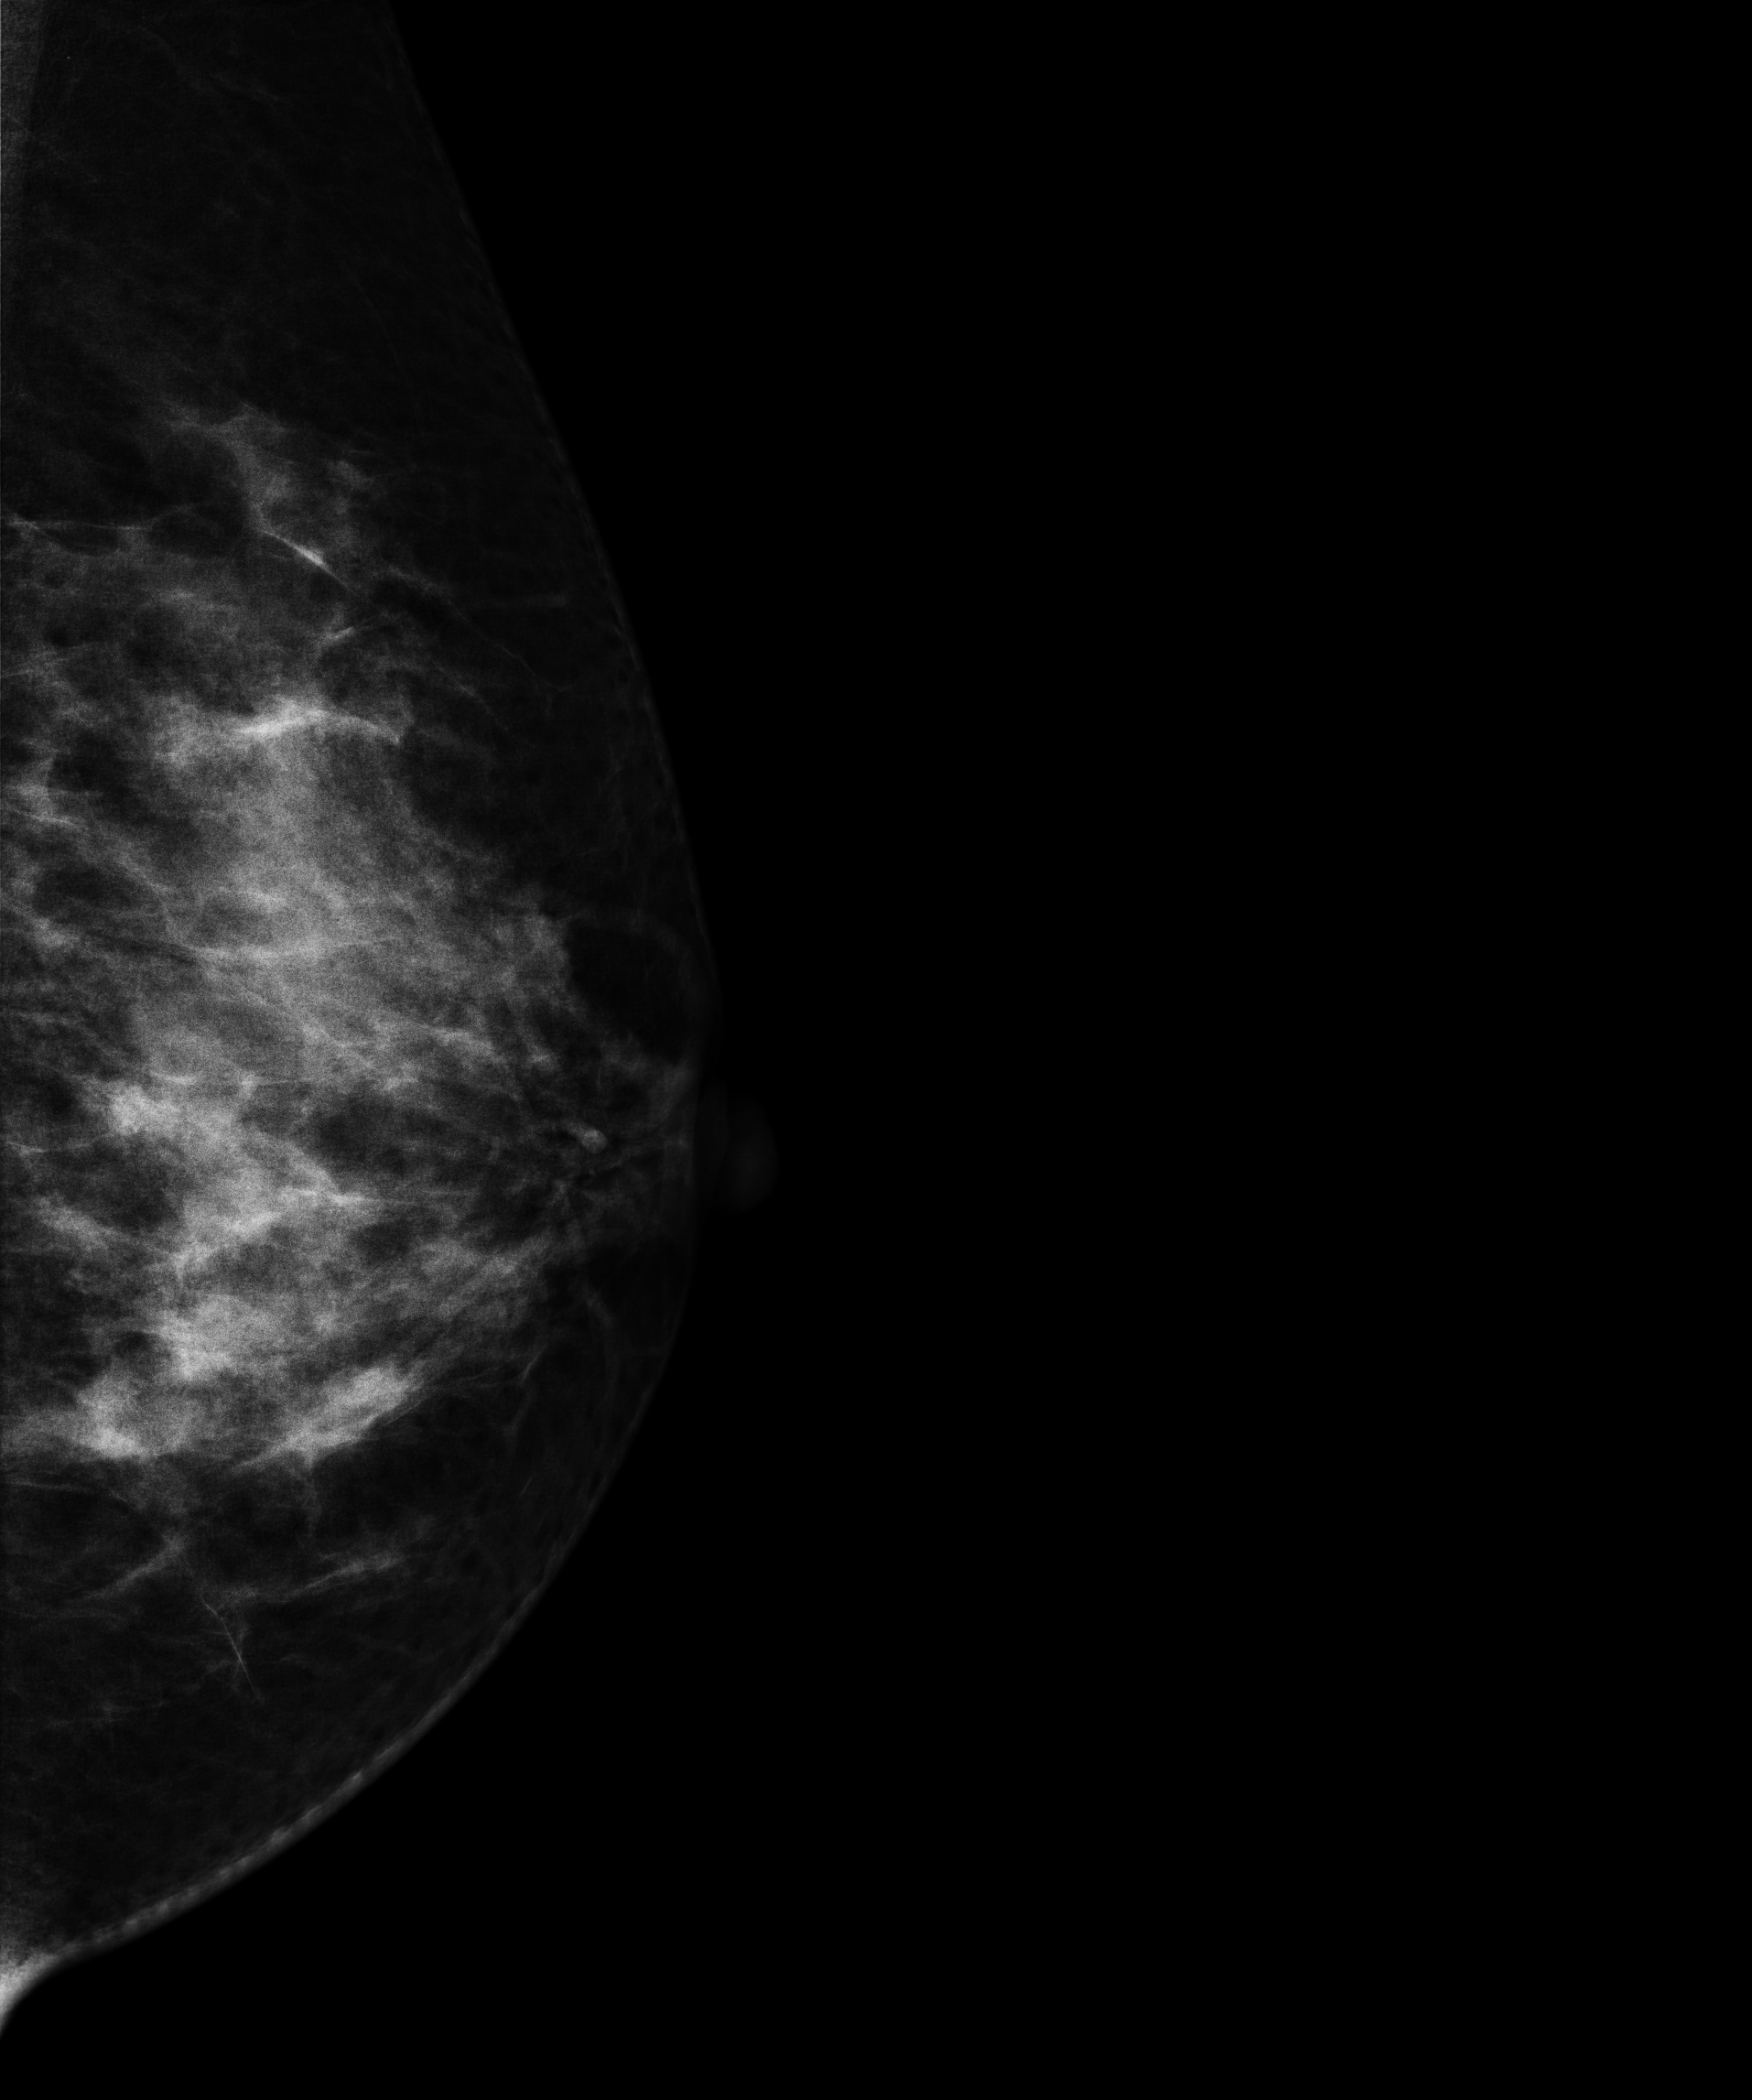
Digital mammography. Left breast, MLO projection. 34-year-old patient.
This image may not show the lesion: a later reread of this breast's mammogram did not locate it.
This breast has a mass, histologically confirmed benign.